Mammogram — left cranio-caudal. 60 y/o patient.
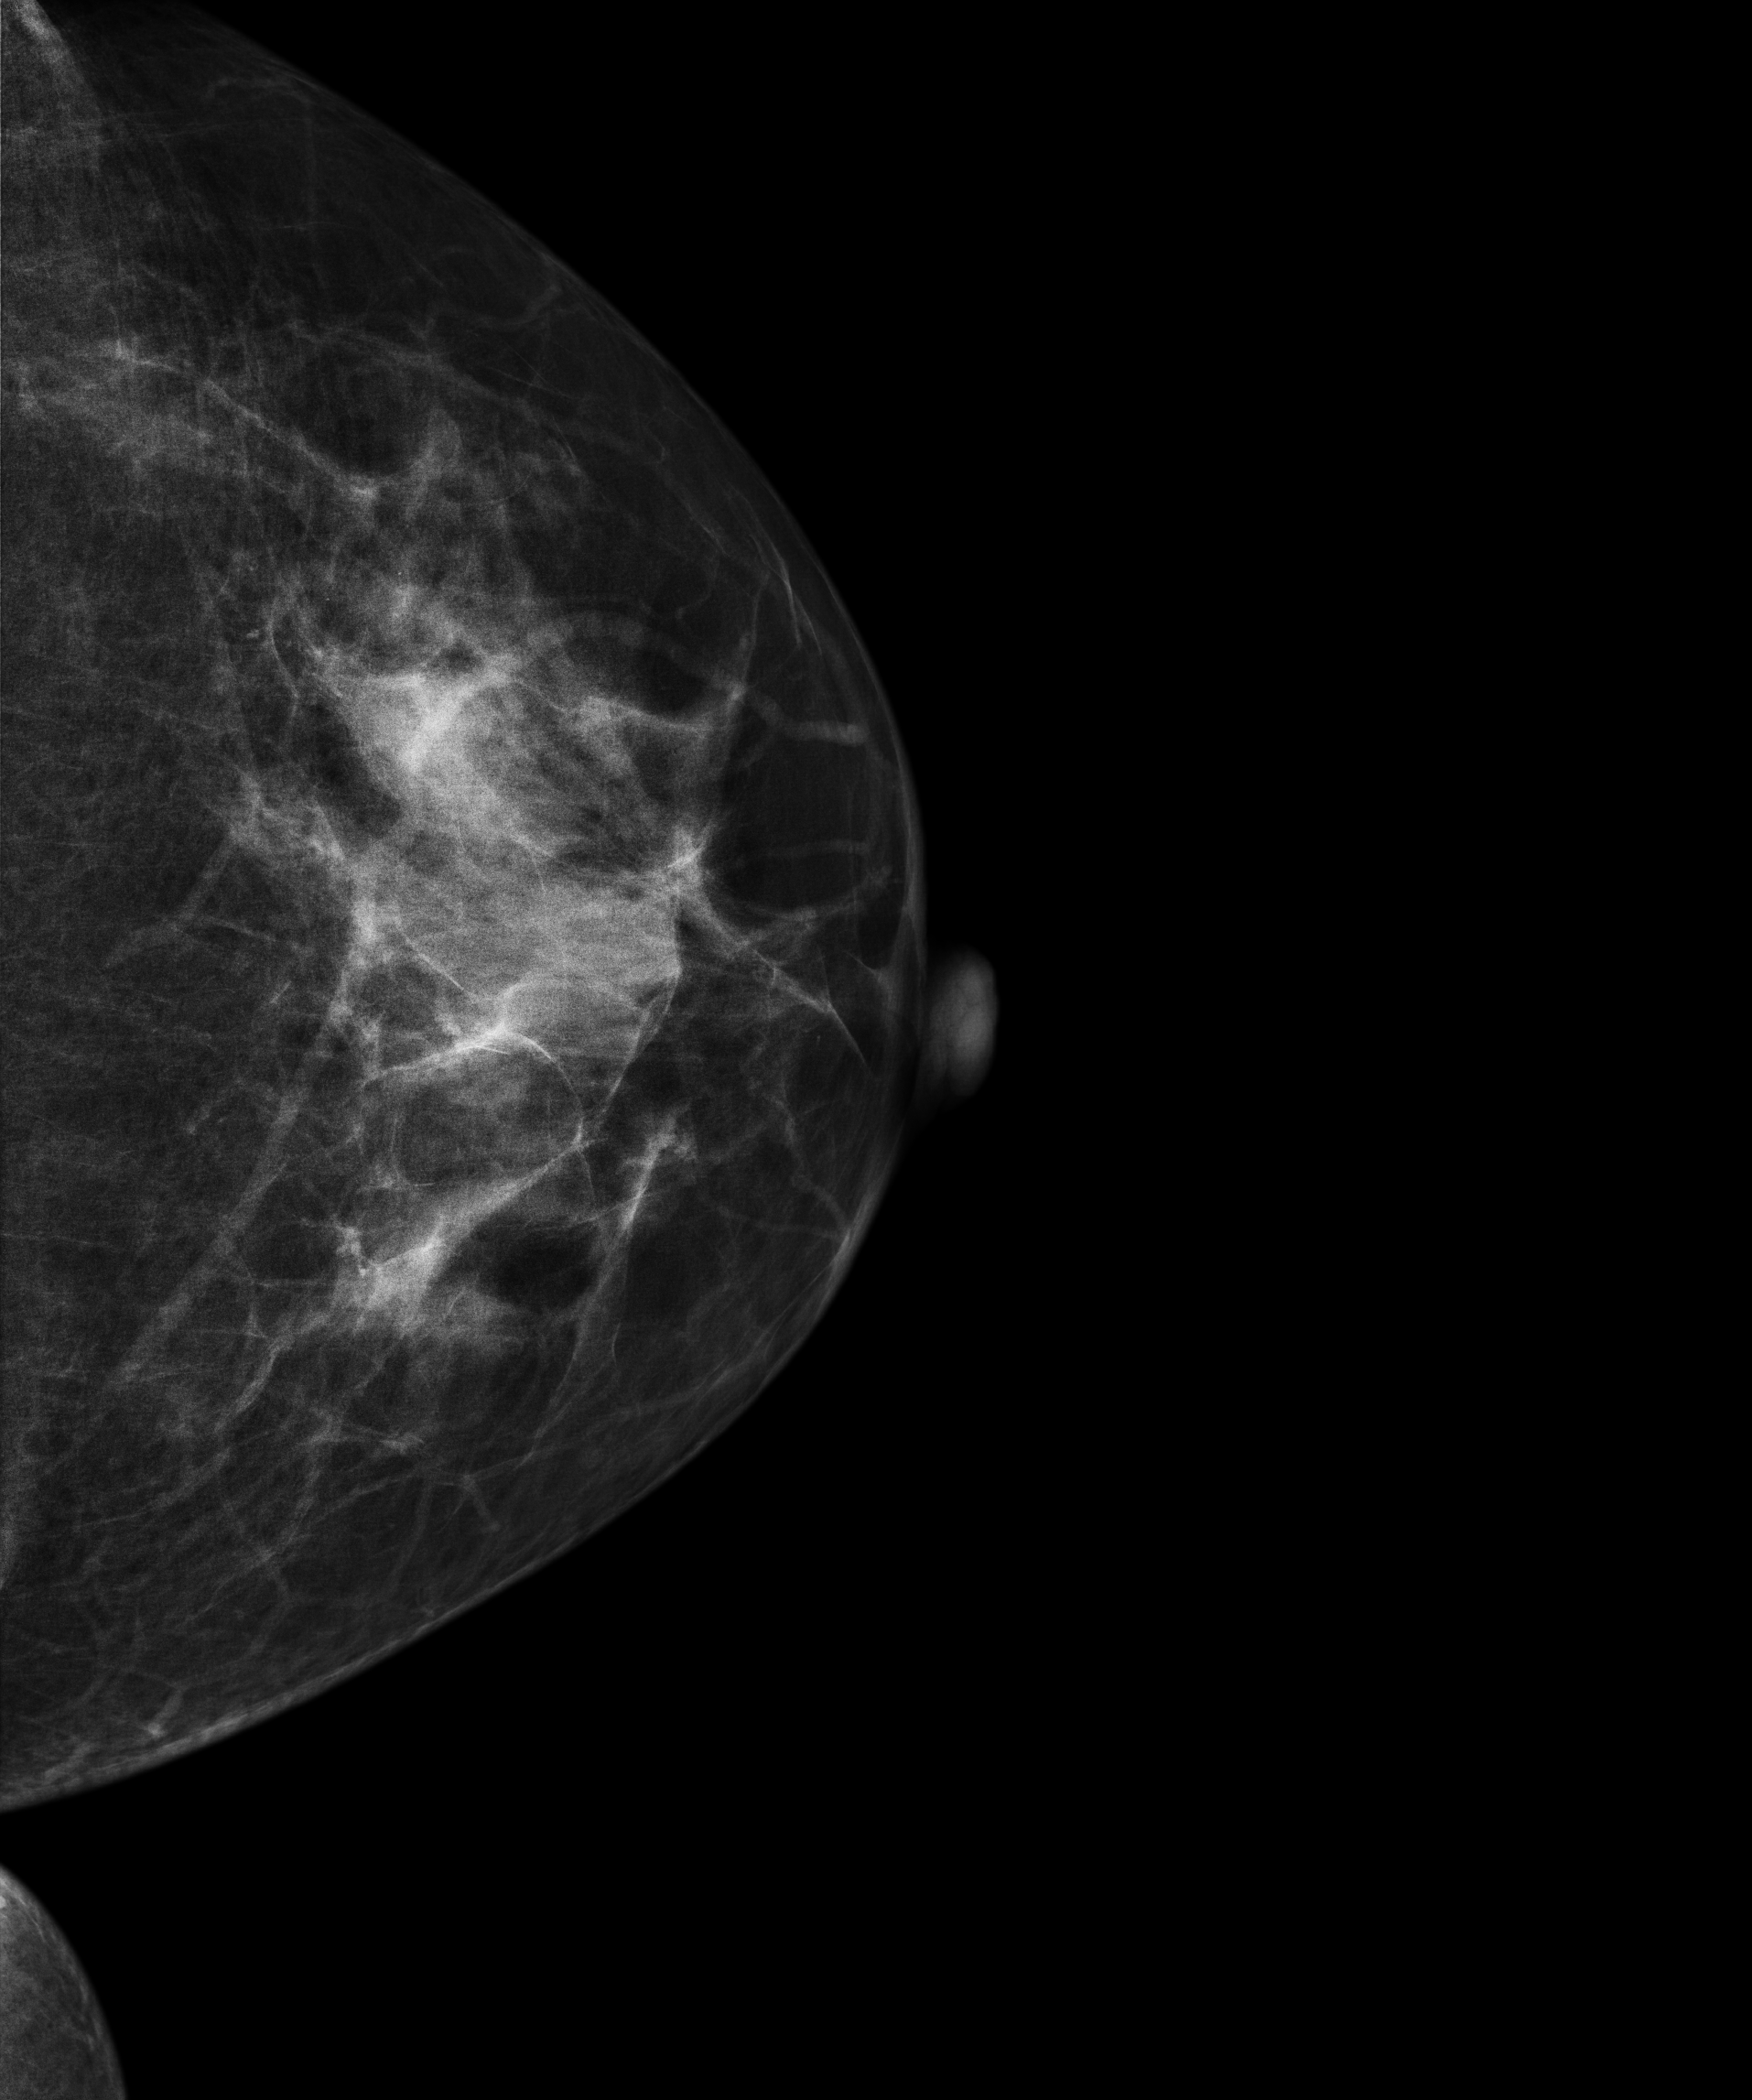
This breast has a mass, biopsy-proven malignant.